Digital mammography. Left breast, CC projection. 60 y/o patient.
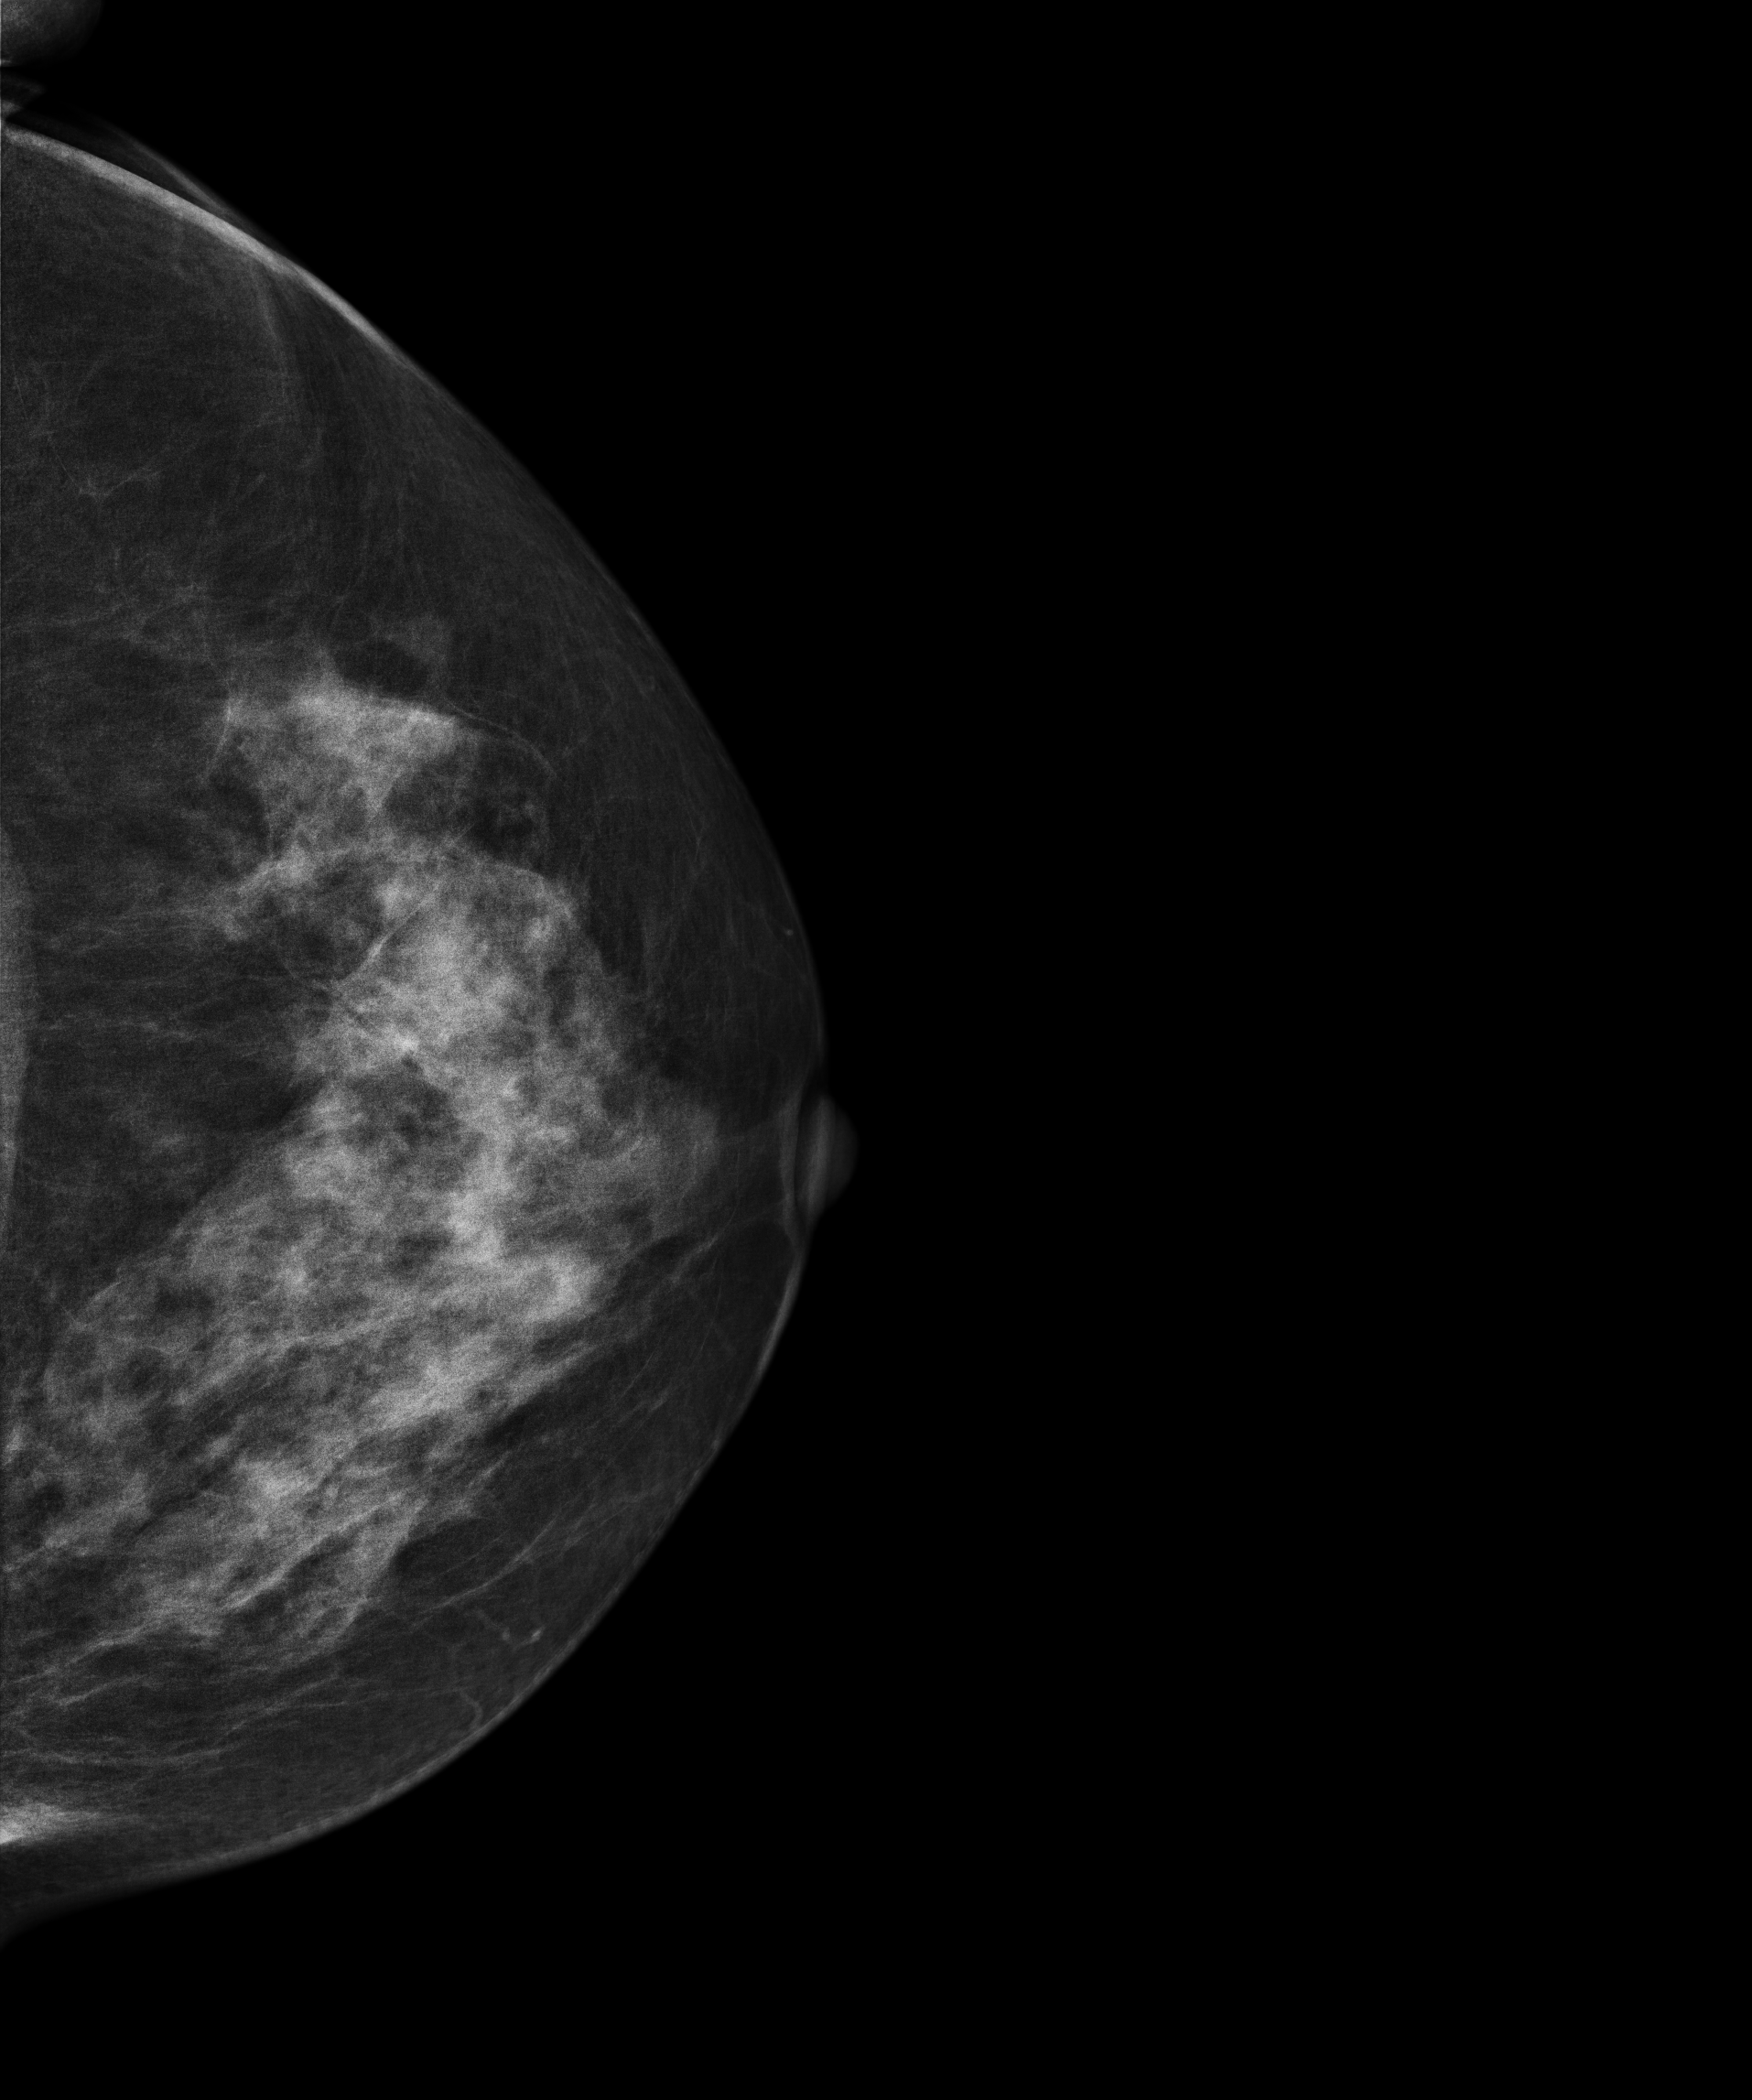
Contralateral breast — no documented abnormality on this side.